Digital mammography. Right breast, cranio-caudal projection. 38-year-old patient.
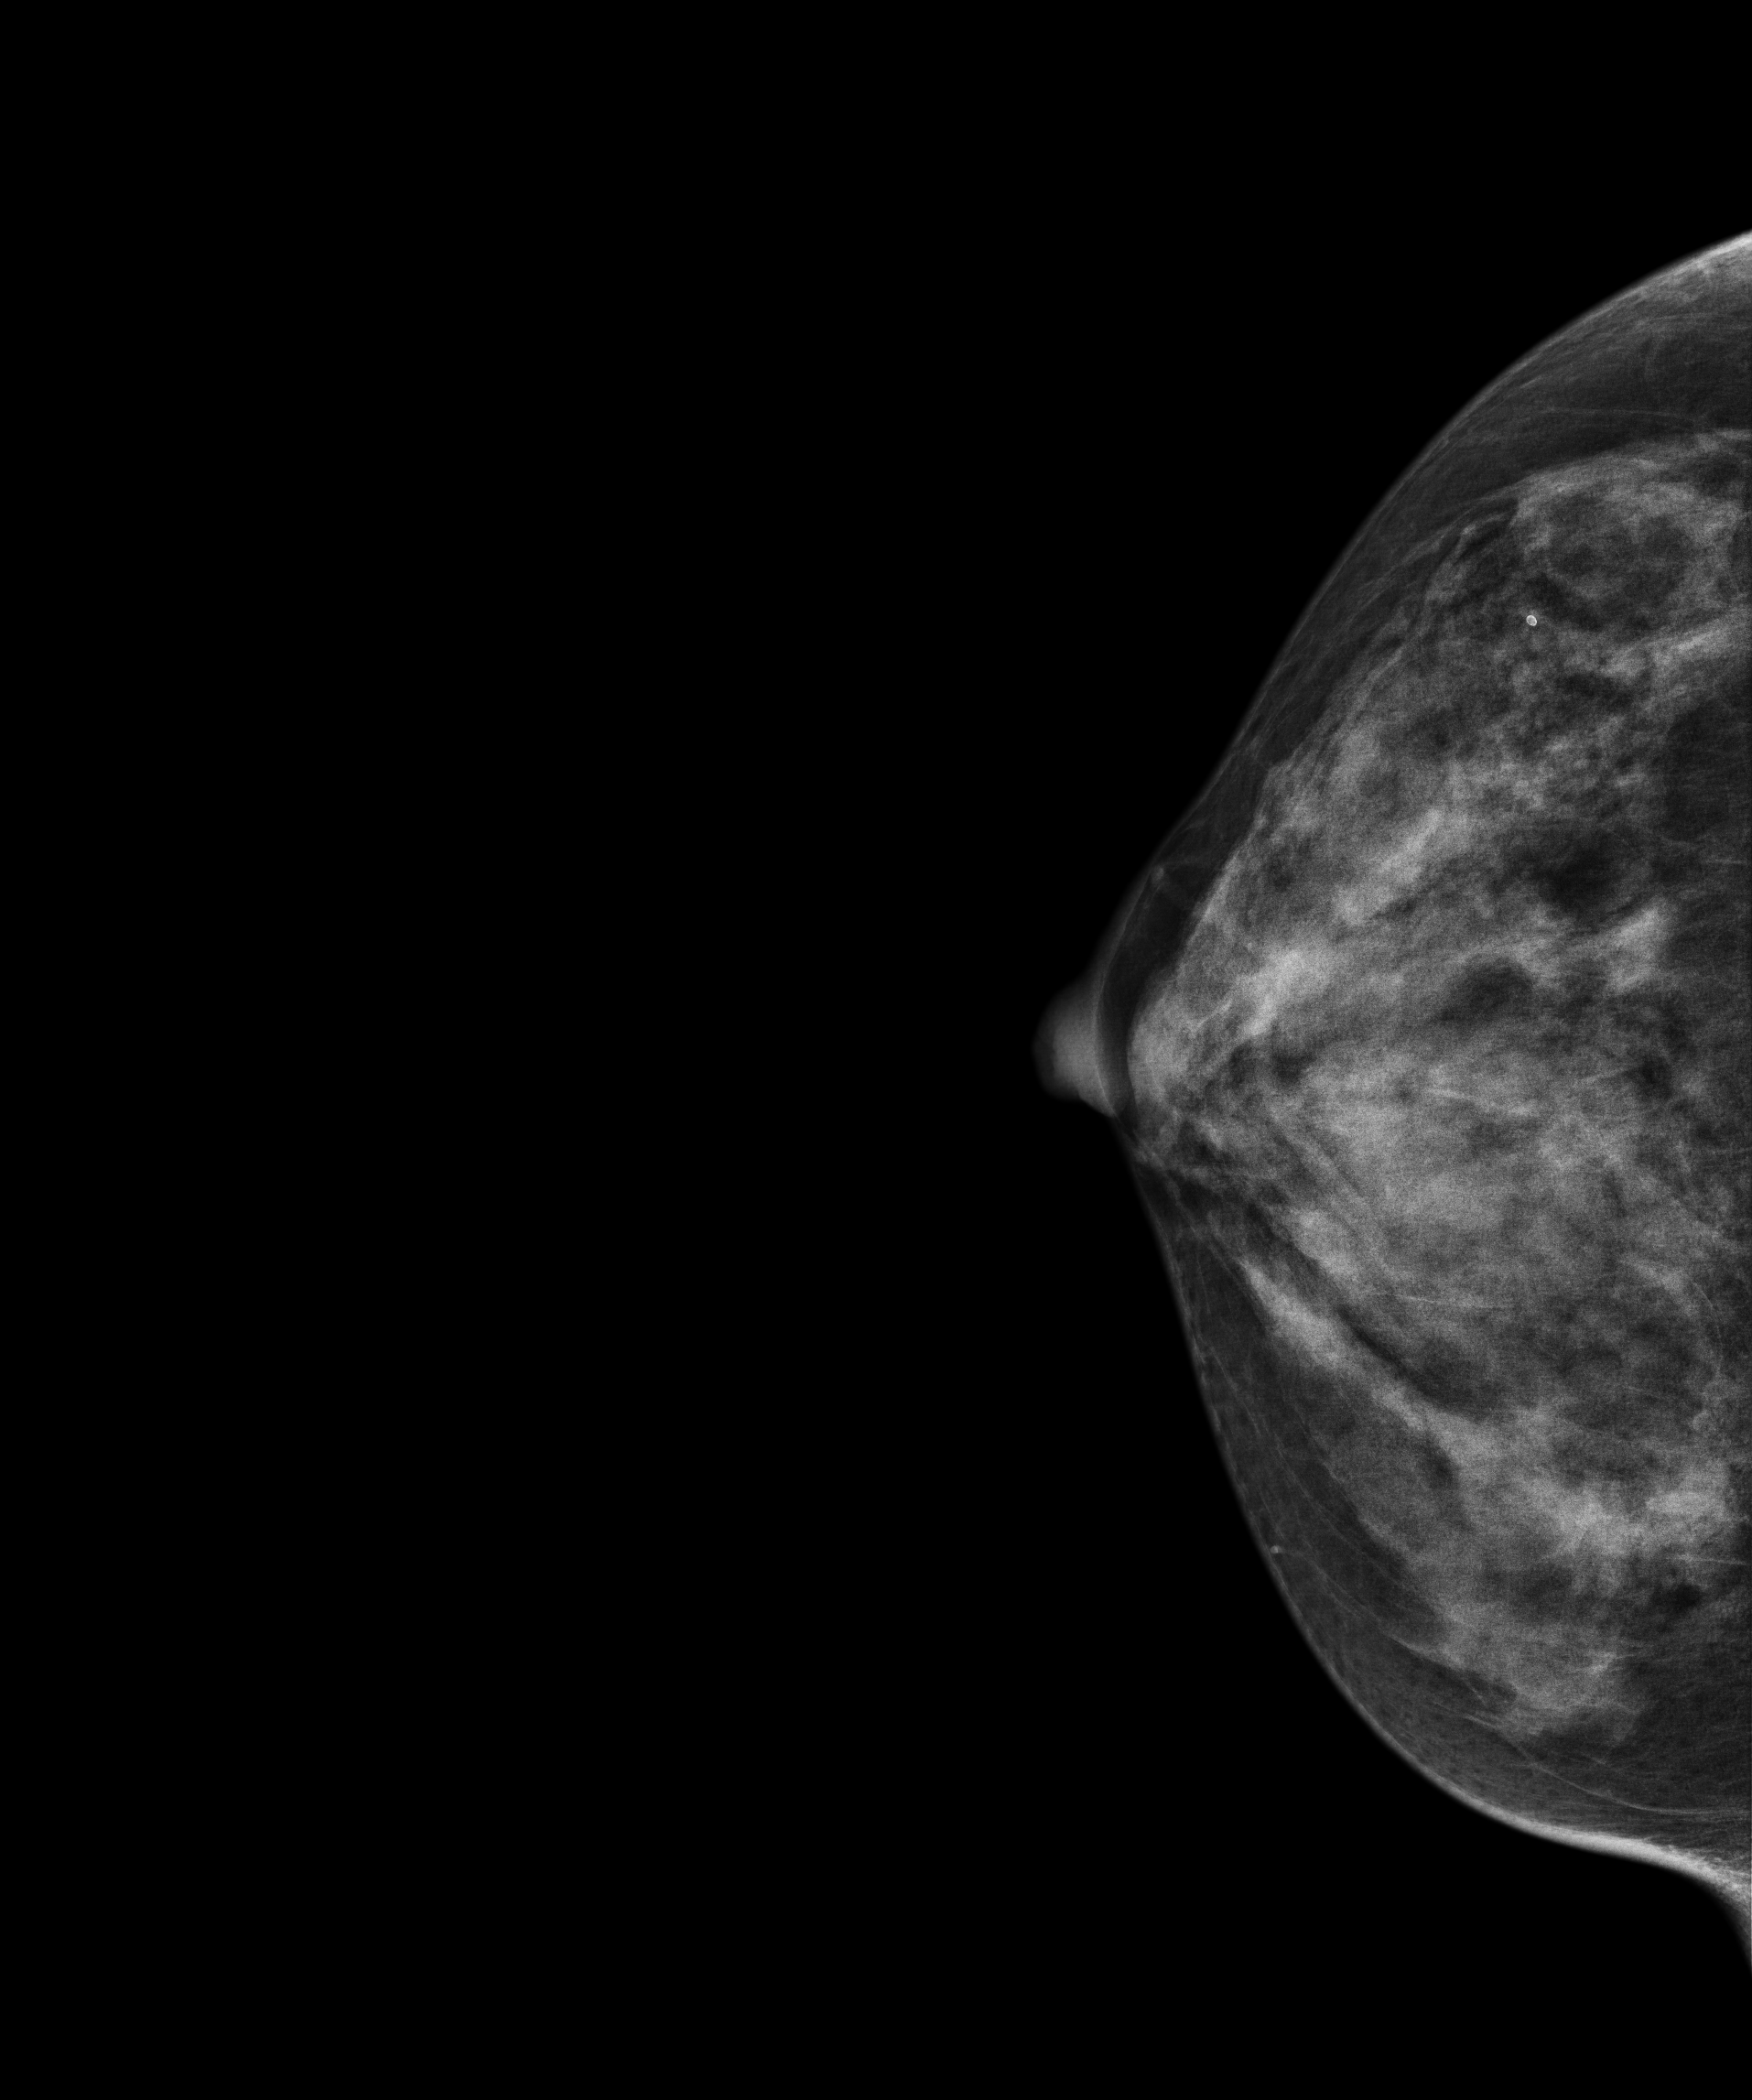
Contralateral breast — no documented abnormality on this side.